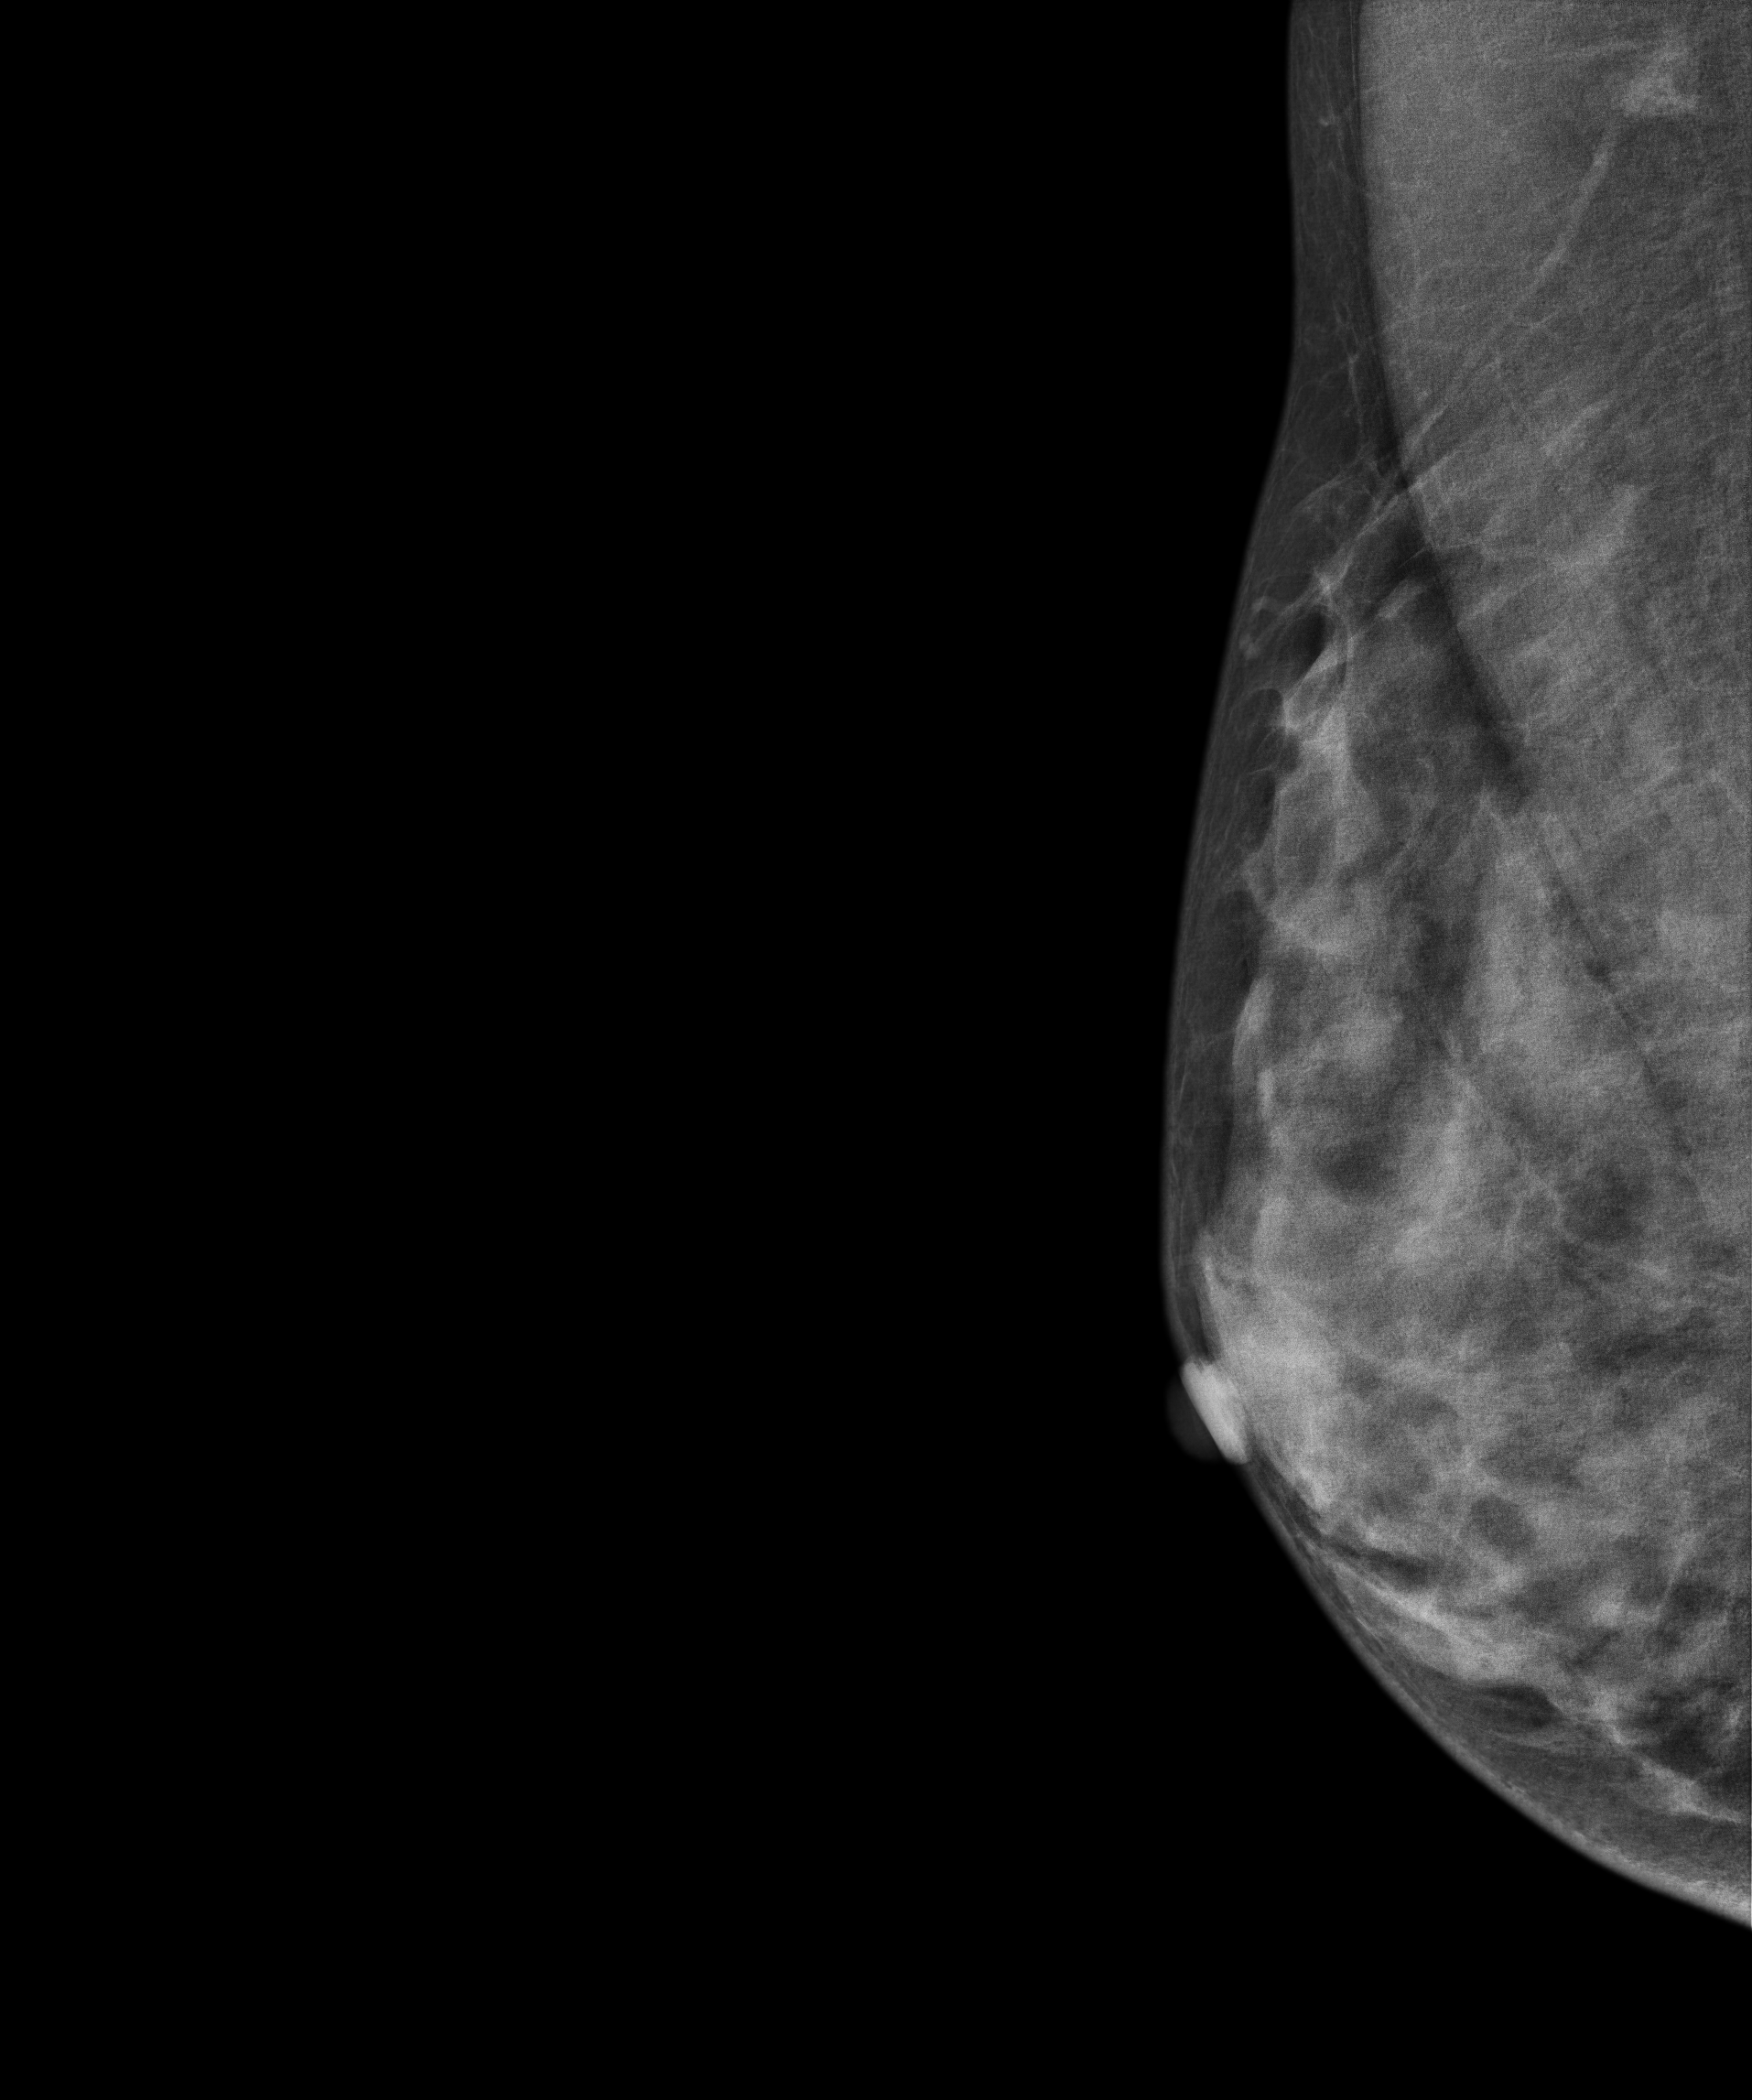
Digital mammography. Right breast, medio-lateral oblique projection. 36 y/o patient.
Contralateral breast — no documented abnormality on this side.